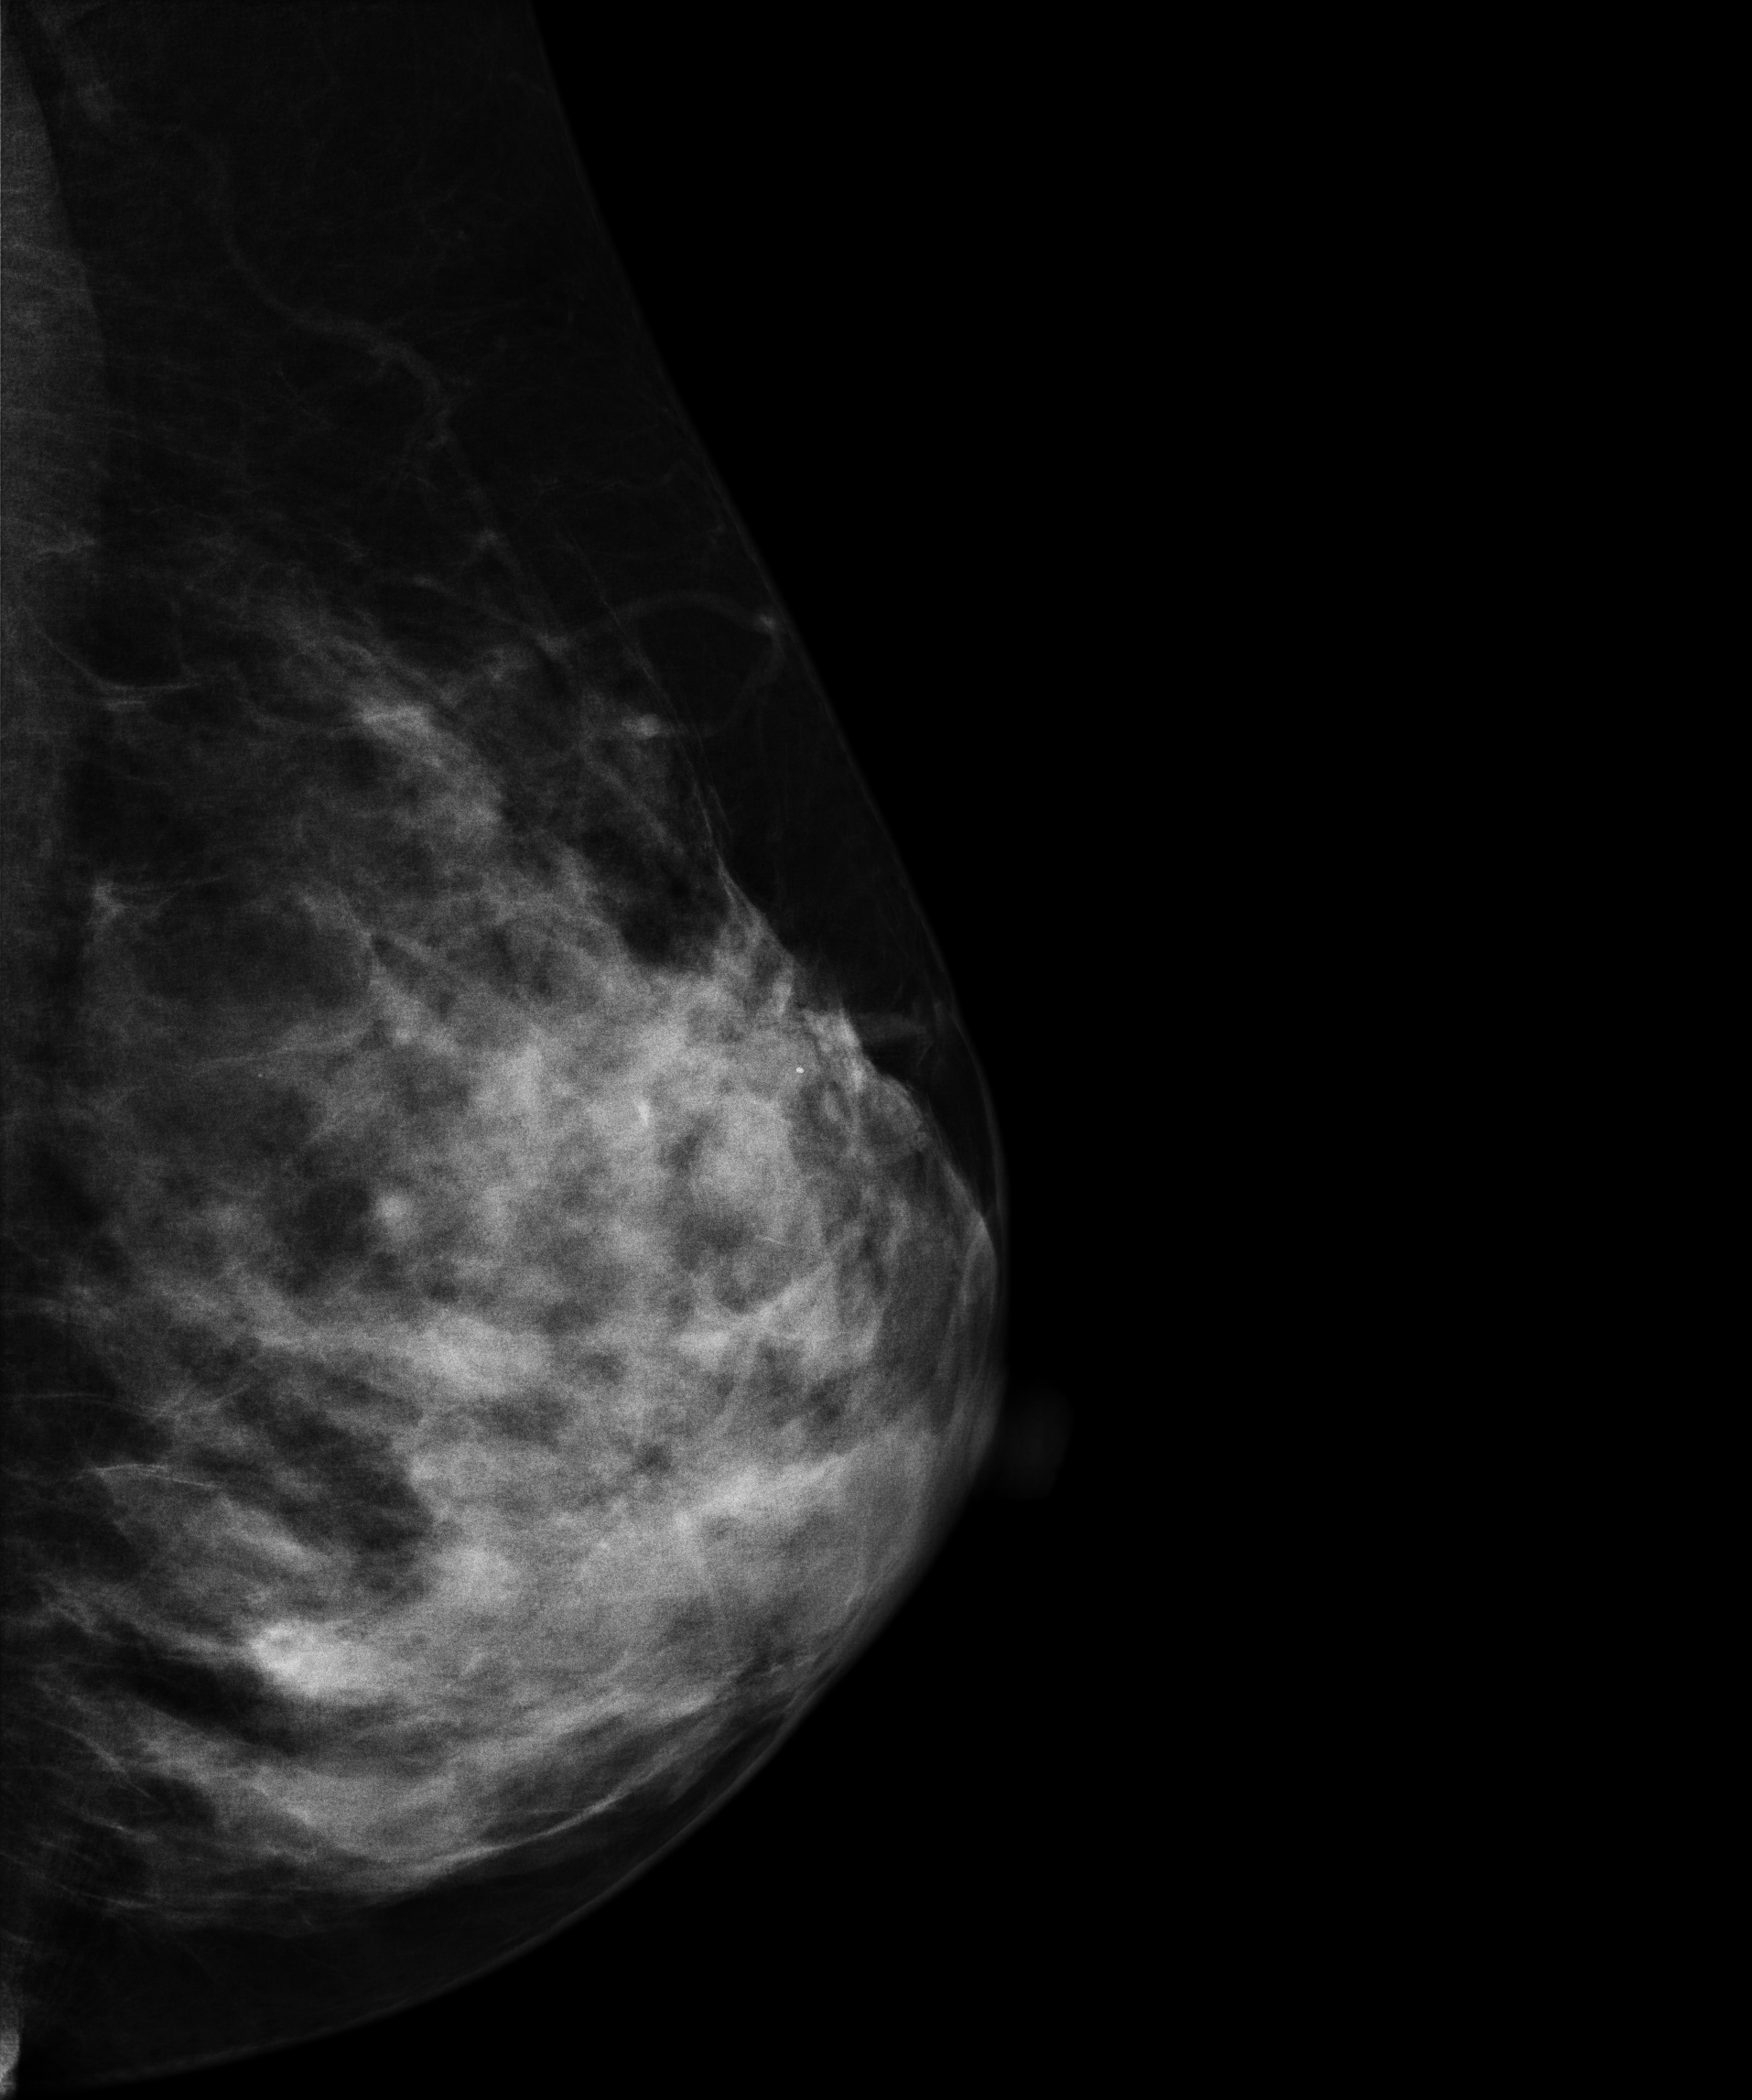
Left-breast mammogram, medio-lateral oblique. 45-year-old patient.
This breast has a mass, histologically confirmed malignant.